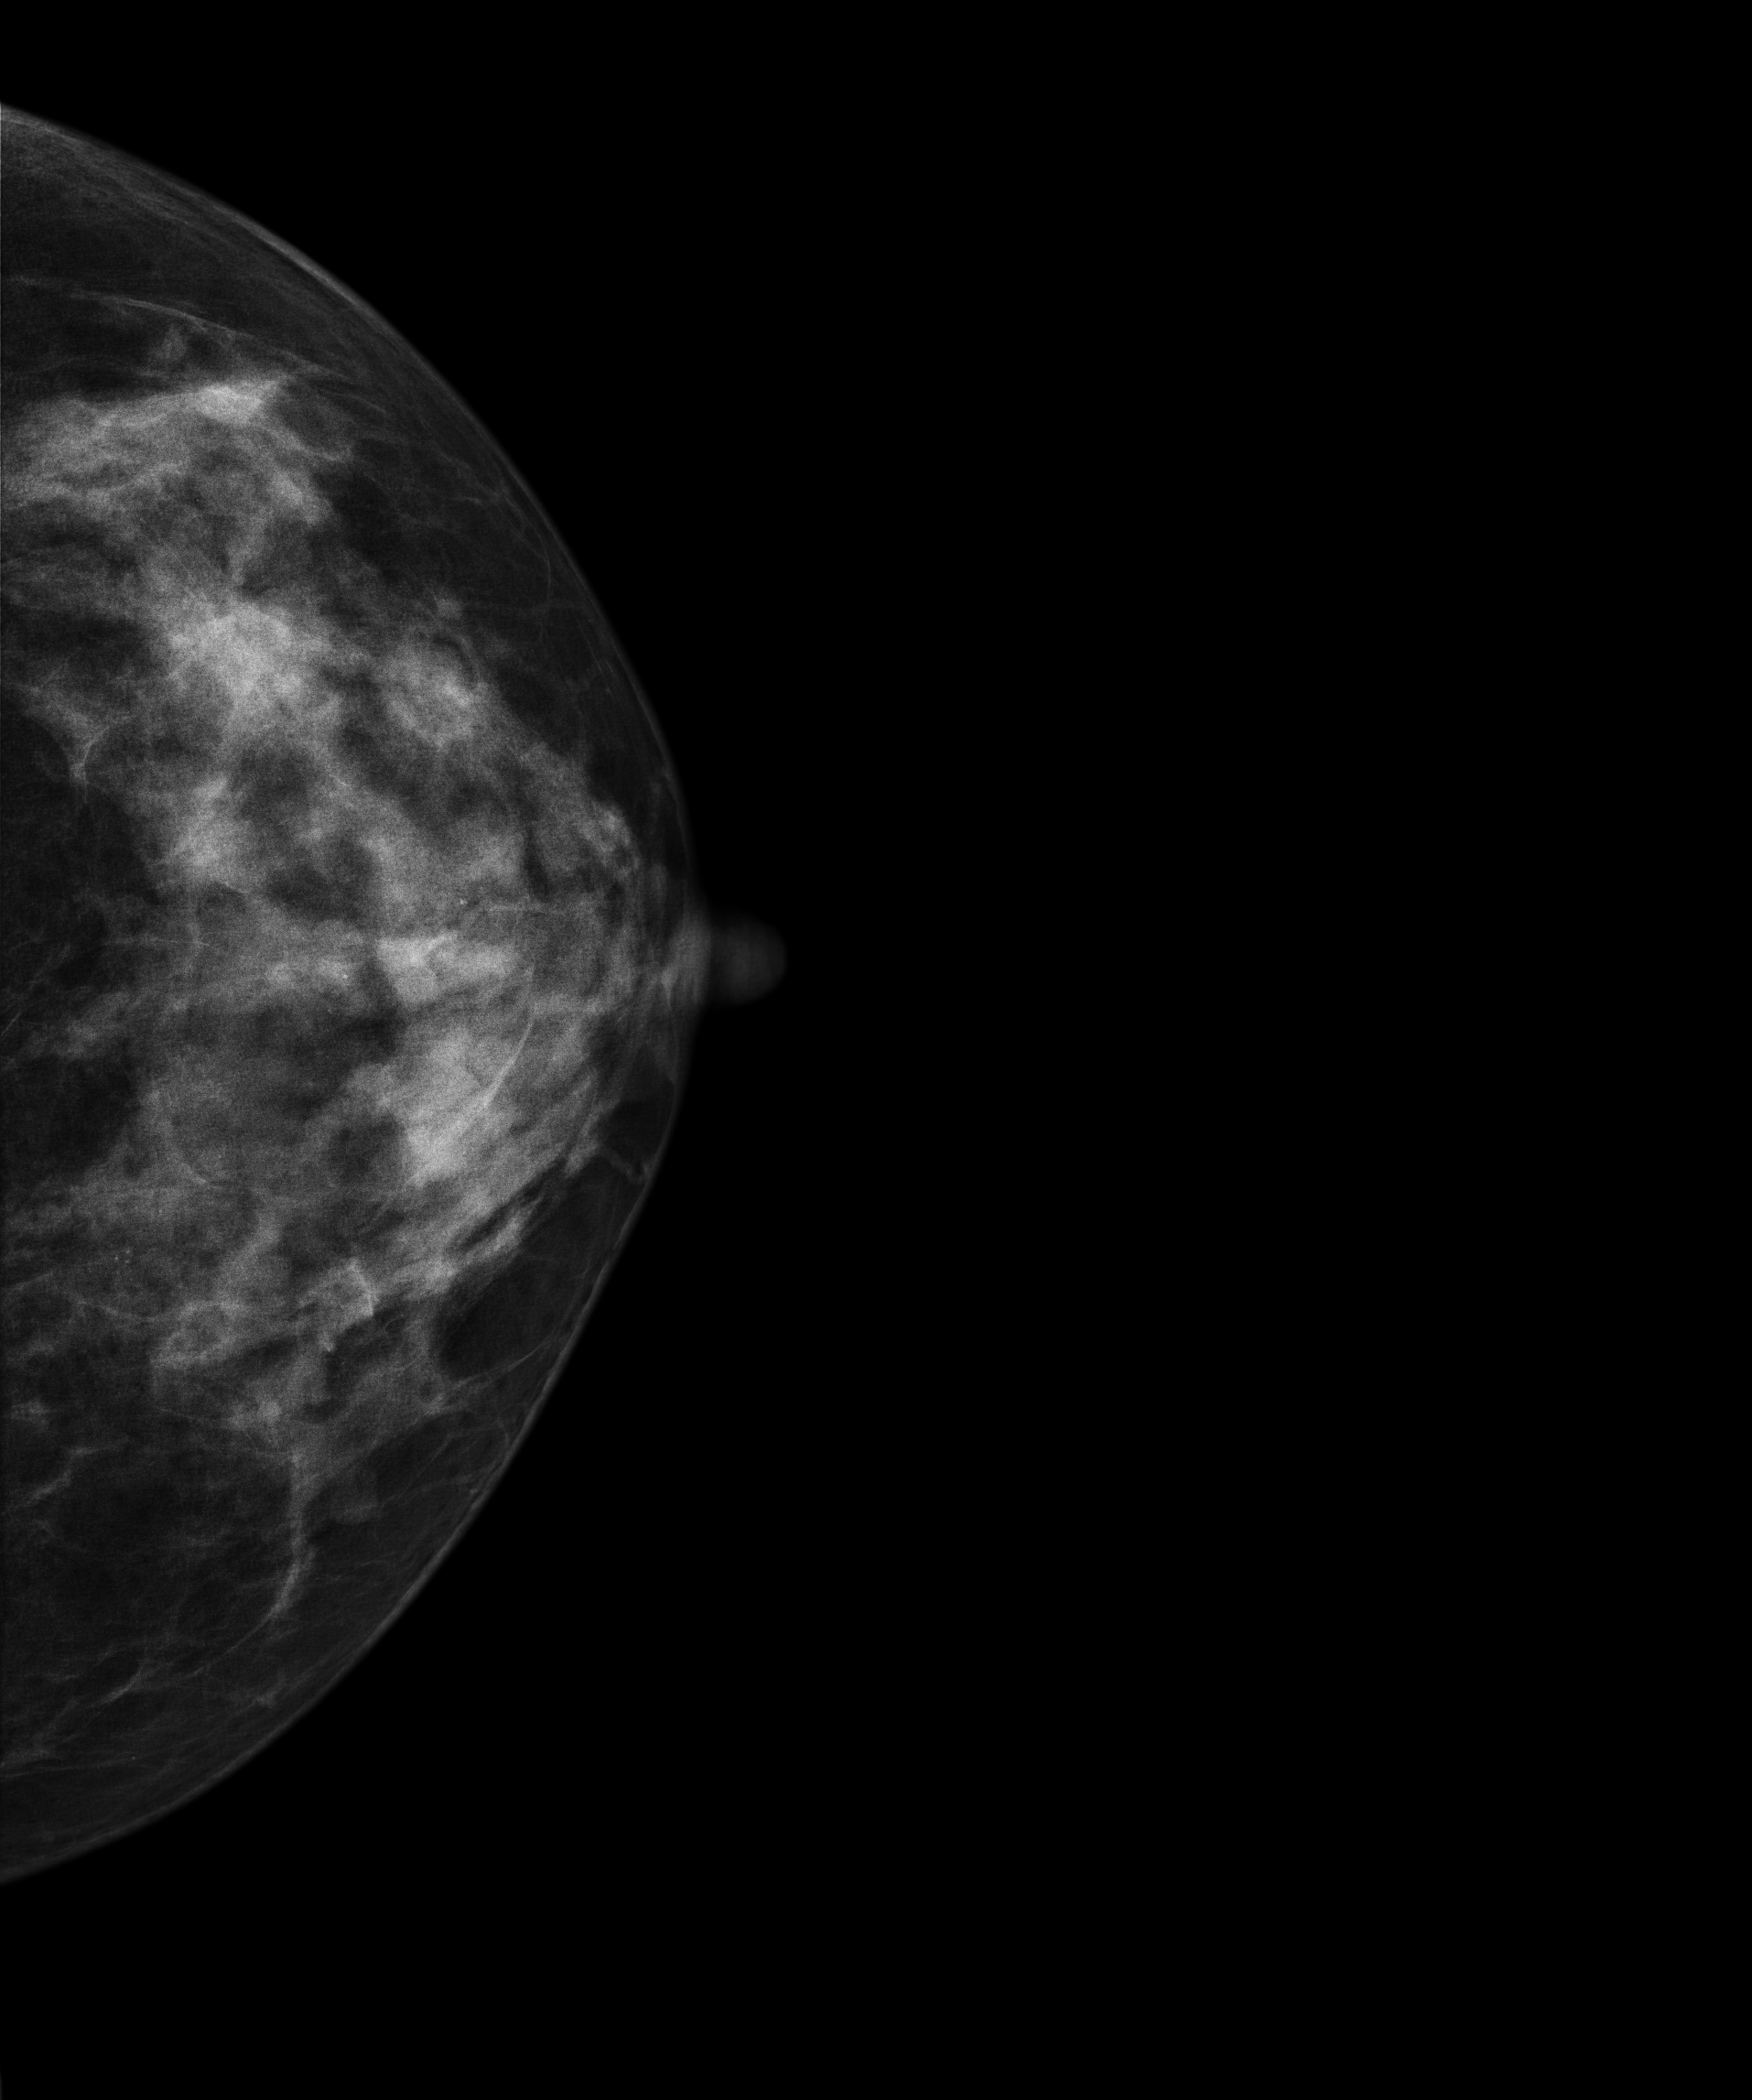
Cranio-caudal mammogram of the left breast. 49-year-old patient.
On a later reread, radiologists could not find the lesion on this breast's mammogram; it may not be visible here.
This breast has a mass, pathology-confirmed benign.